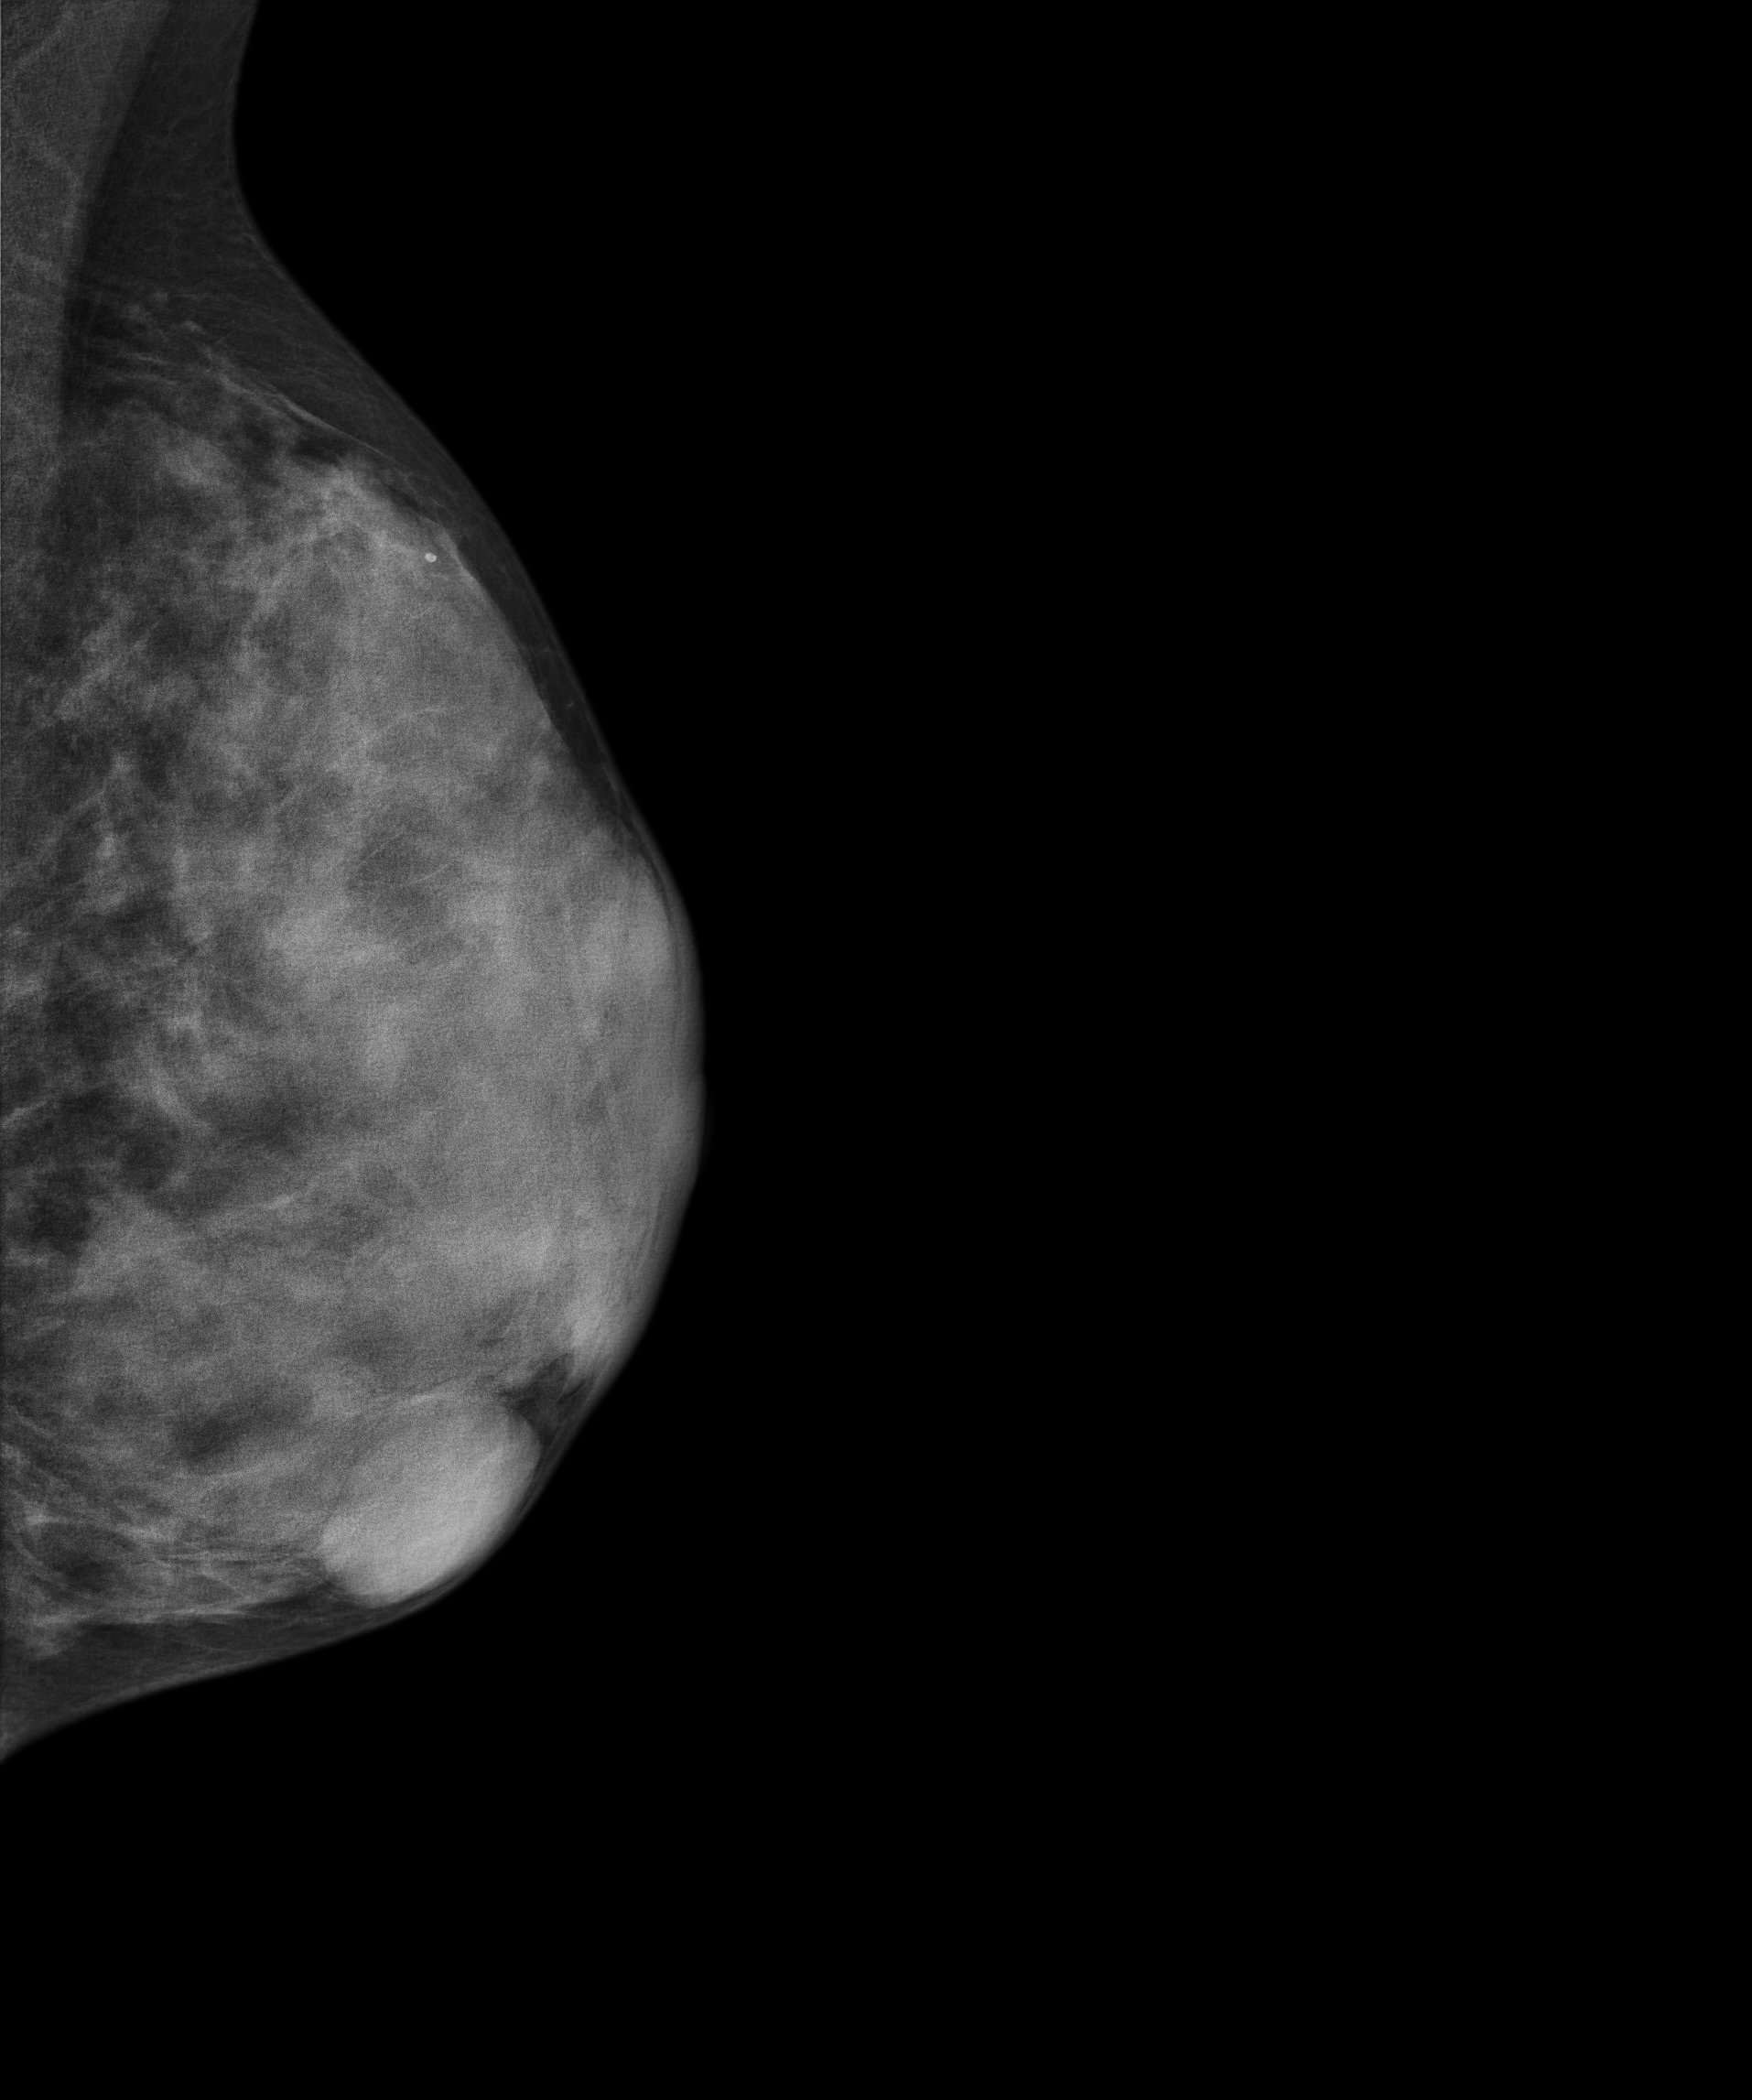
MLO mammogram of the left breast. Patient age 28.
This breast has a mass, biopsy-confirmed benign.